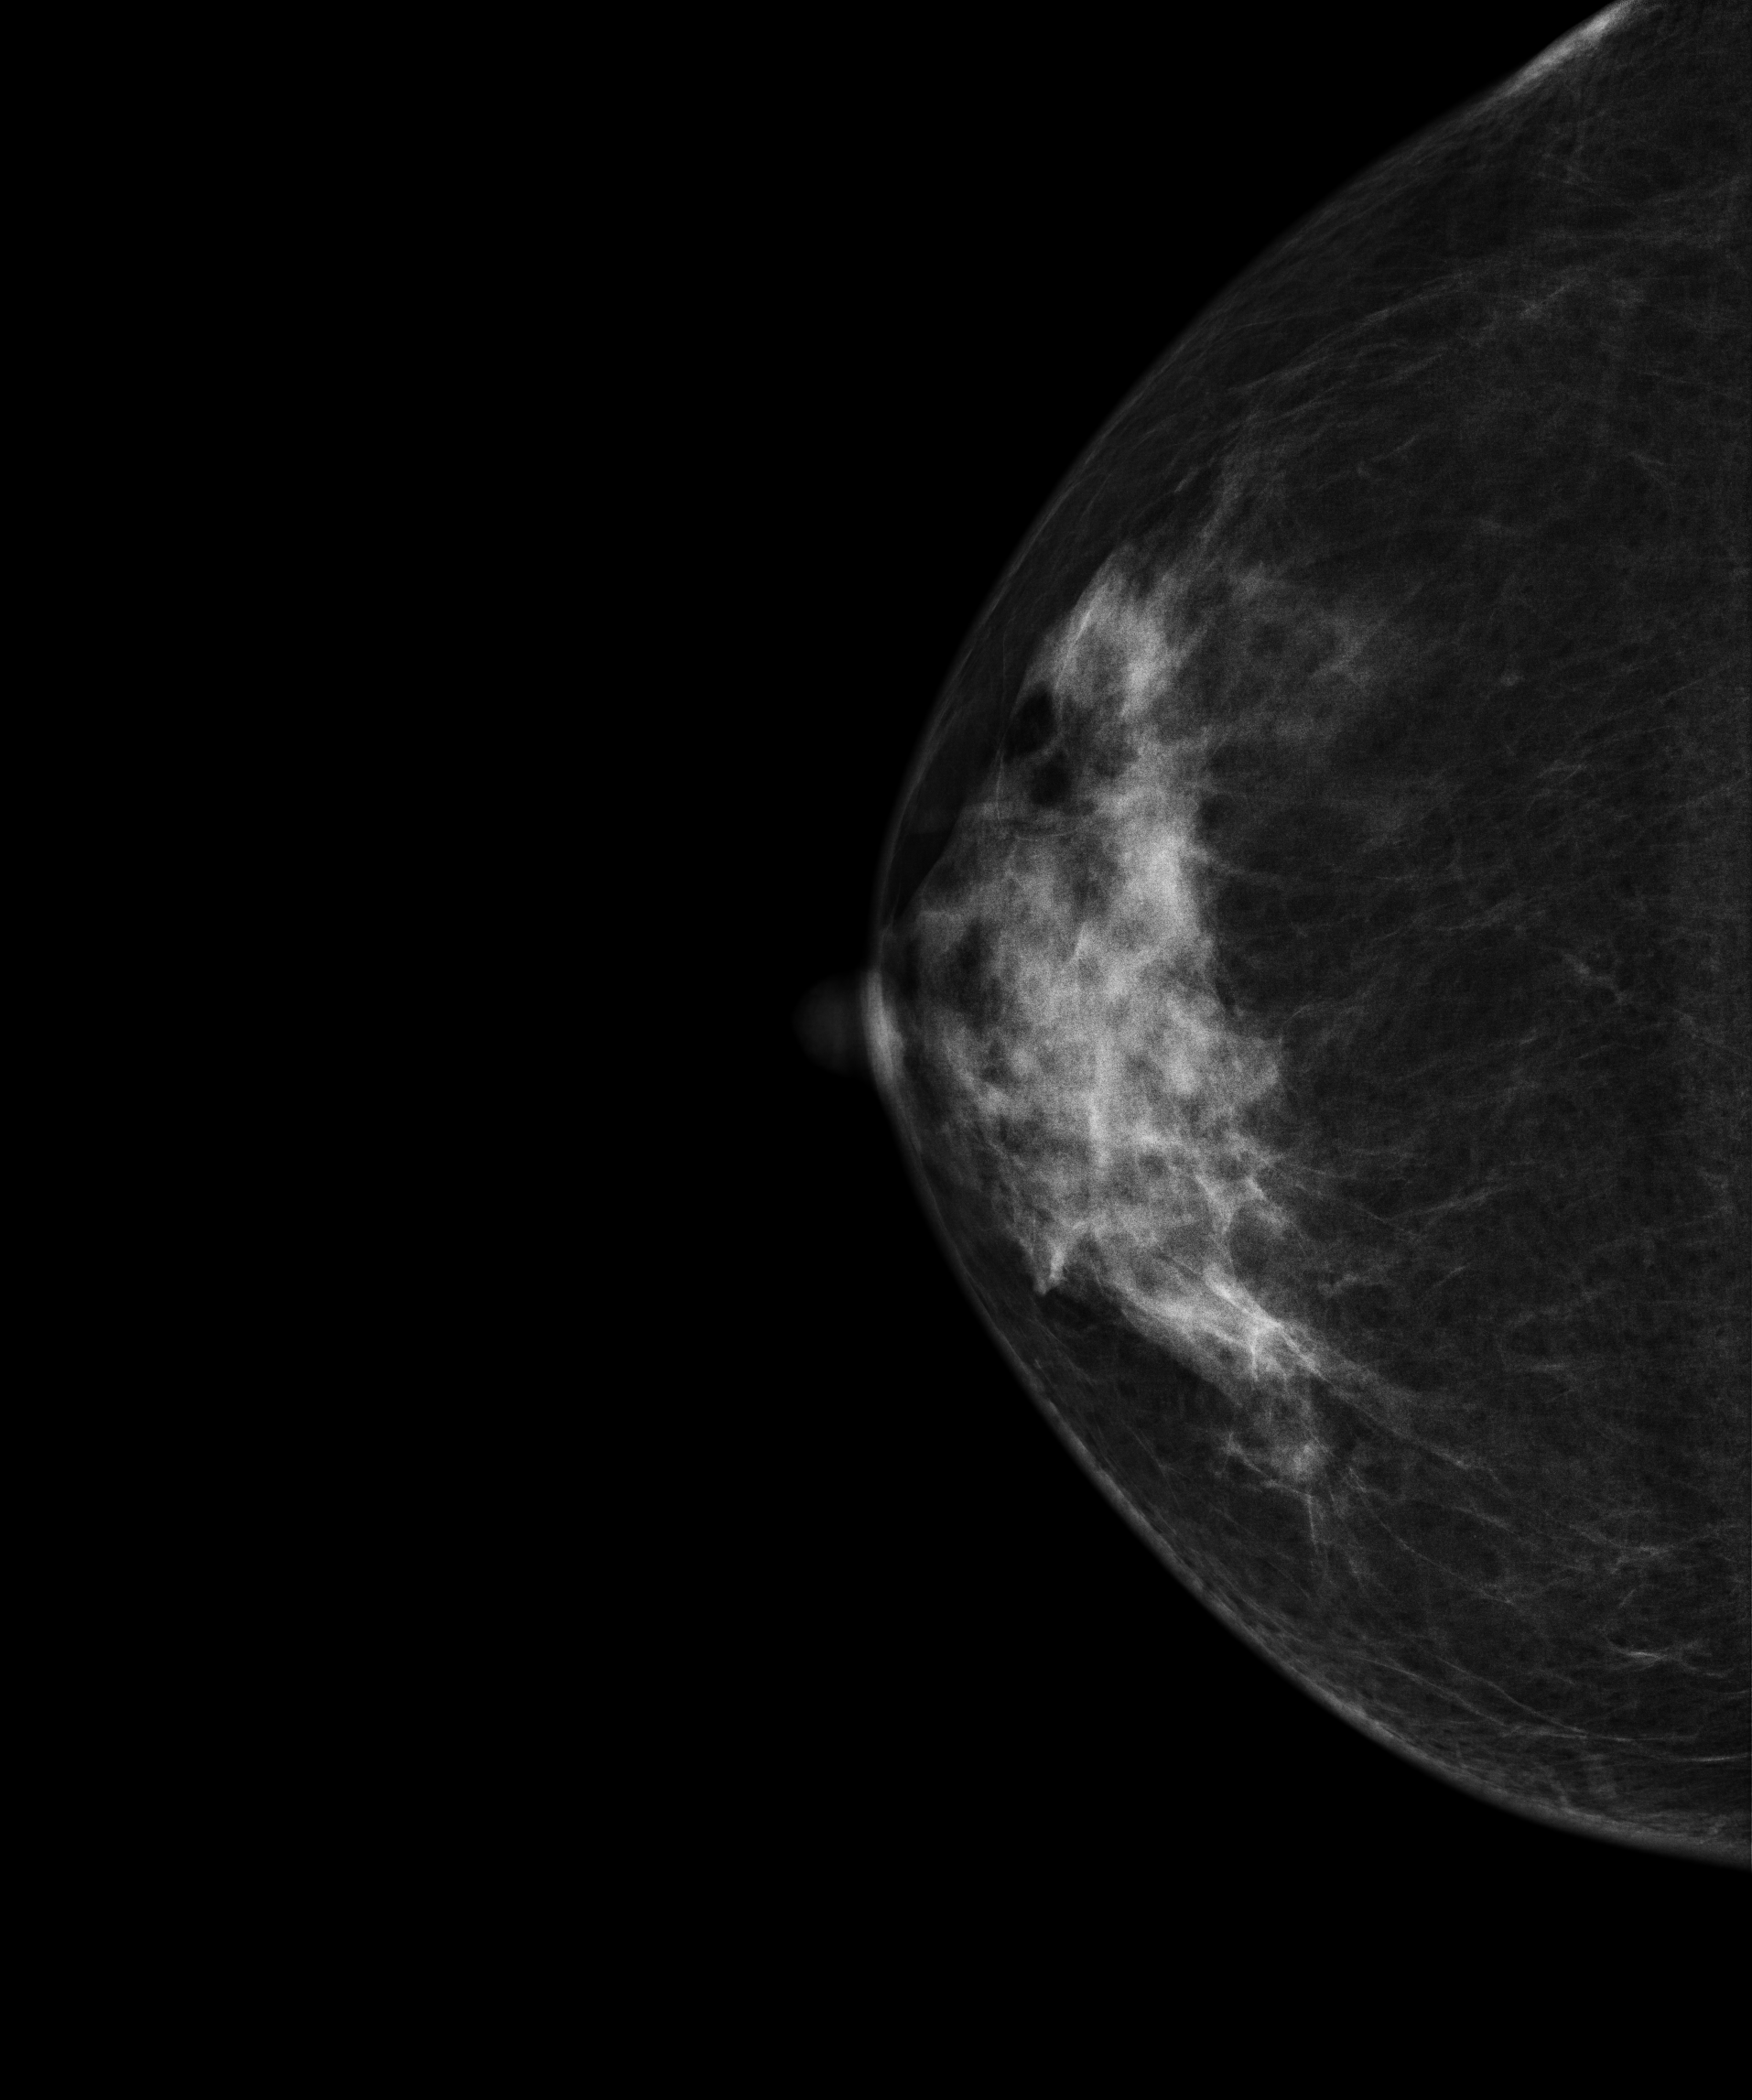
Mammogram, right breast, CC view. 43 y/o patient.
Contralateral breast — no documented abnormality on this side.